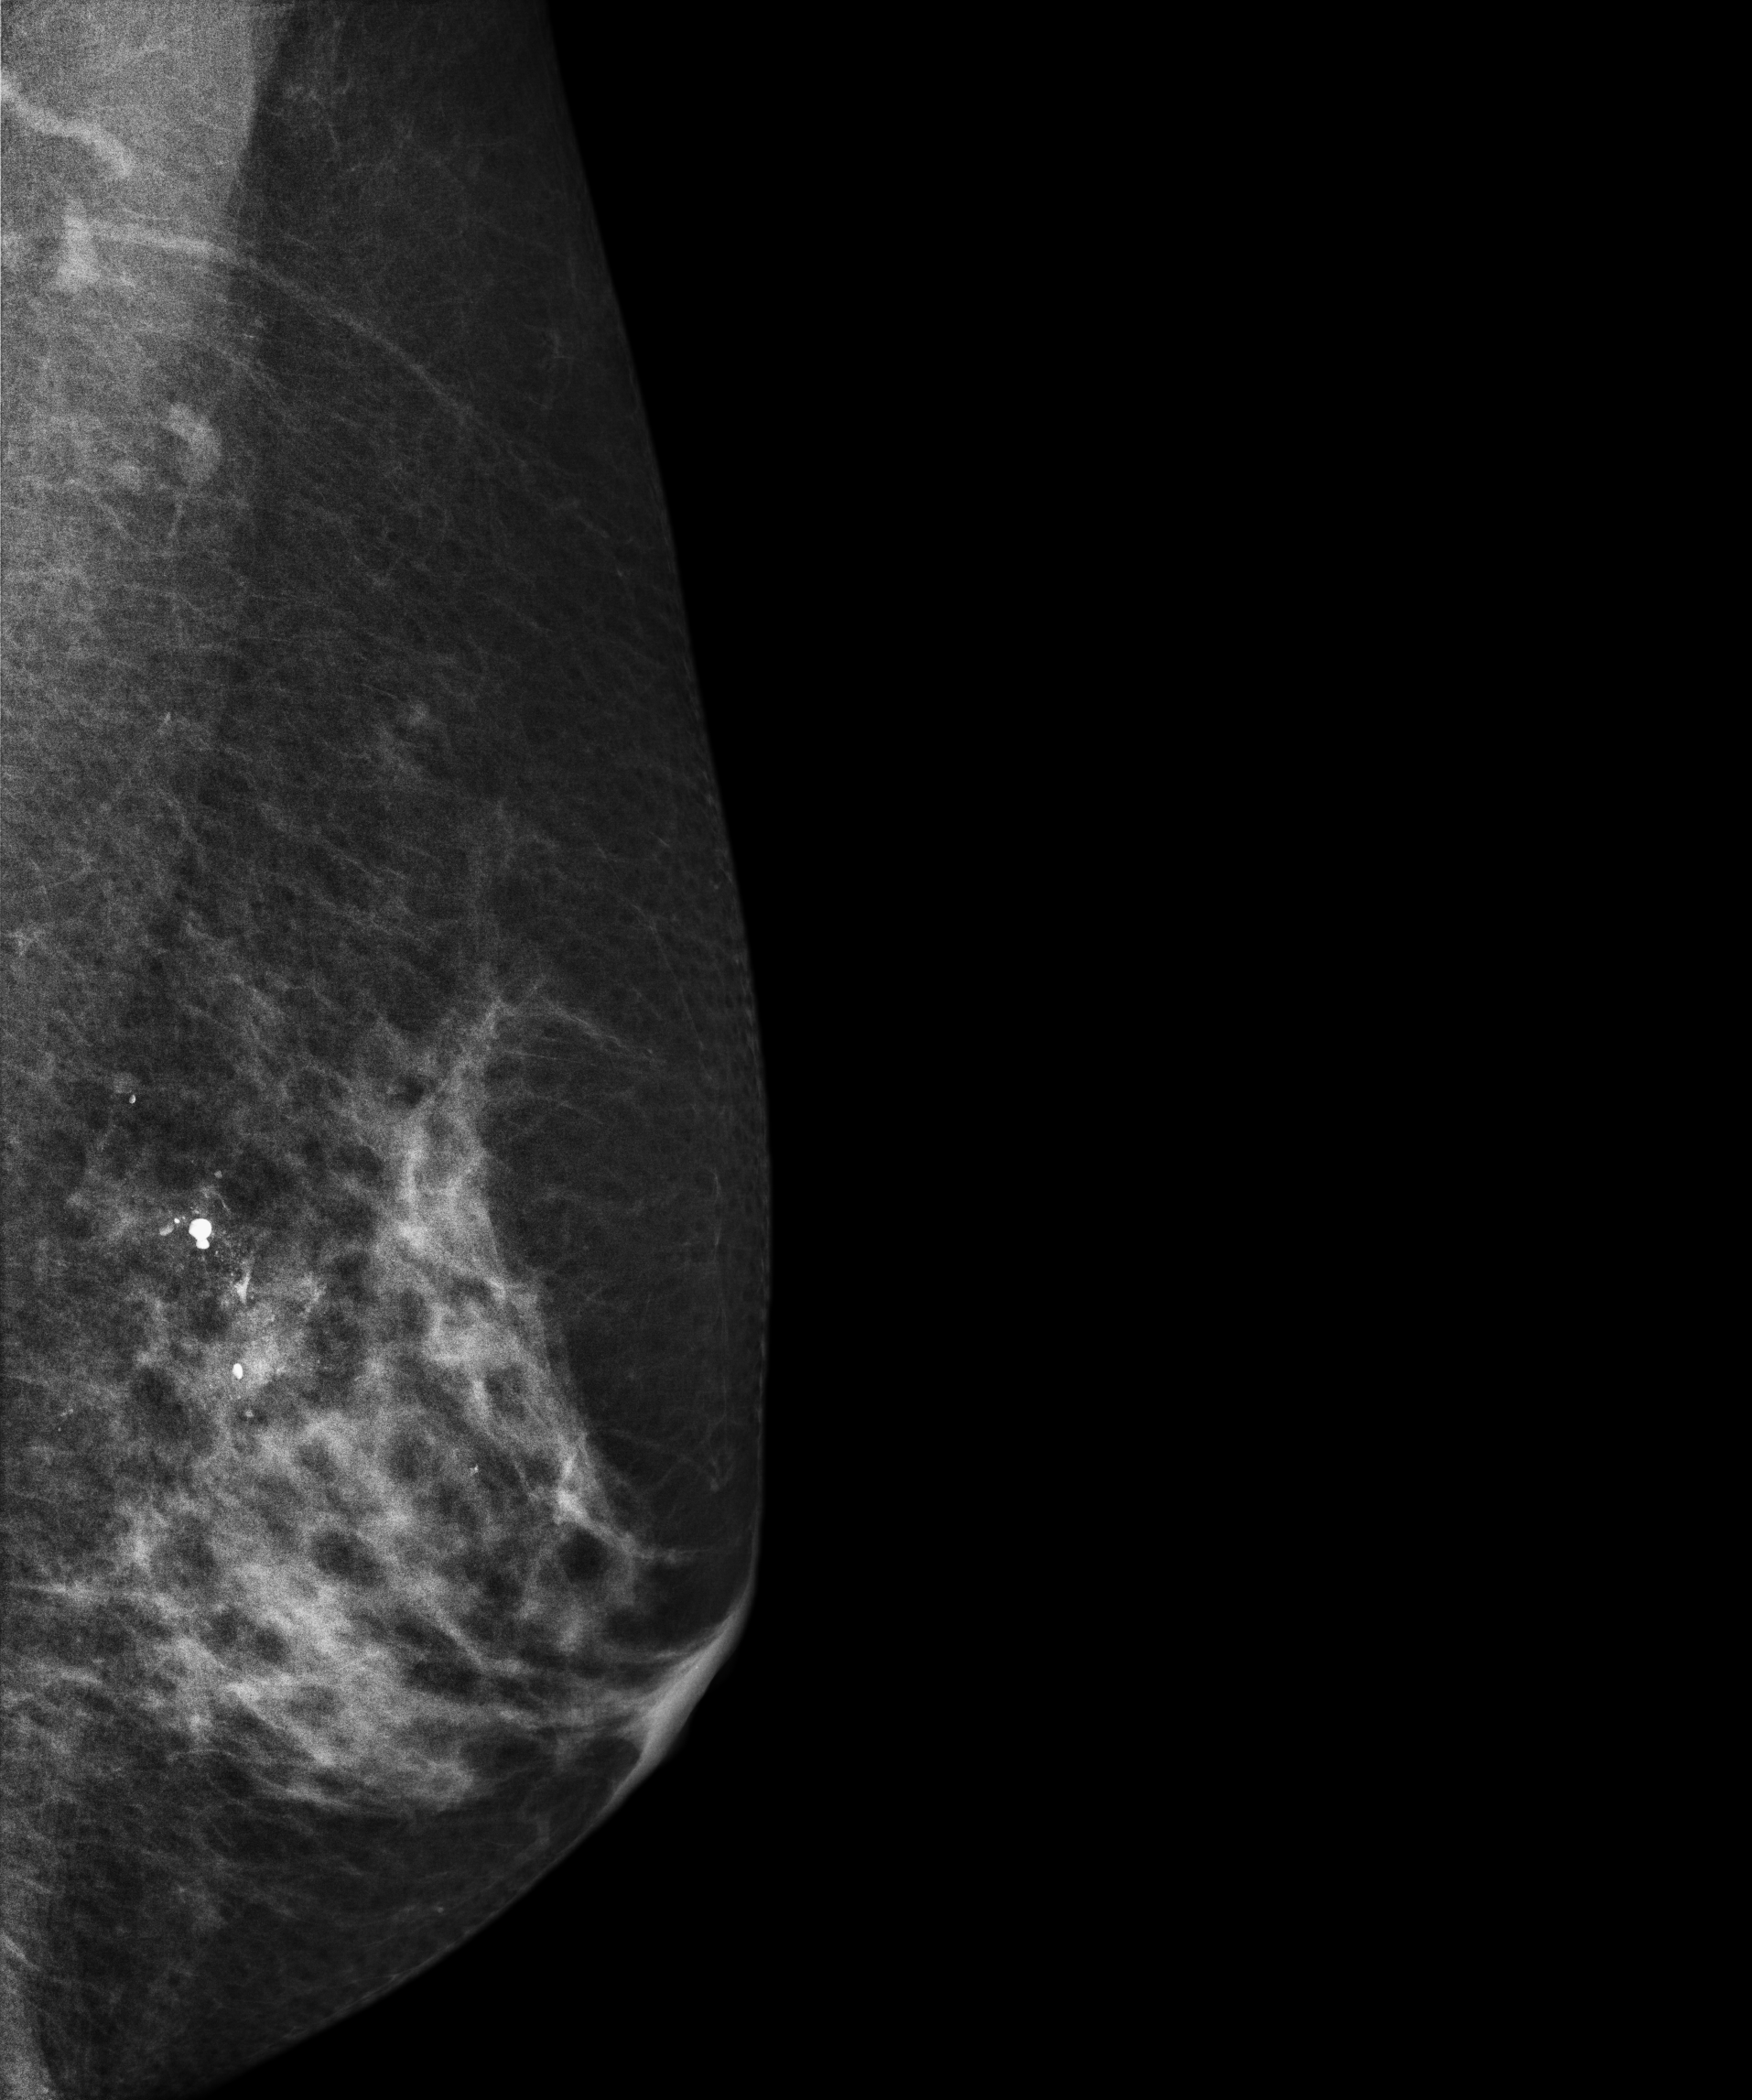
Left-breast mammogram, MLO. Patient age 39.
This breast has calcifications, biopsy-confirmed benign.